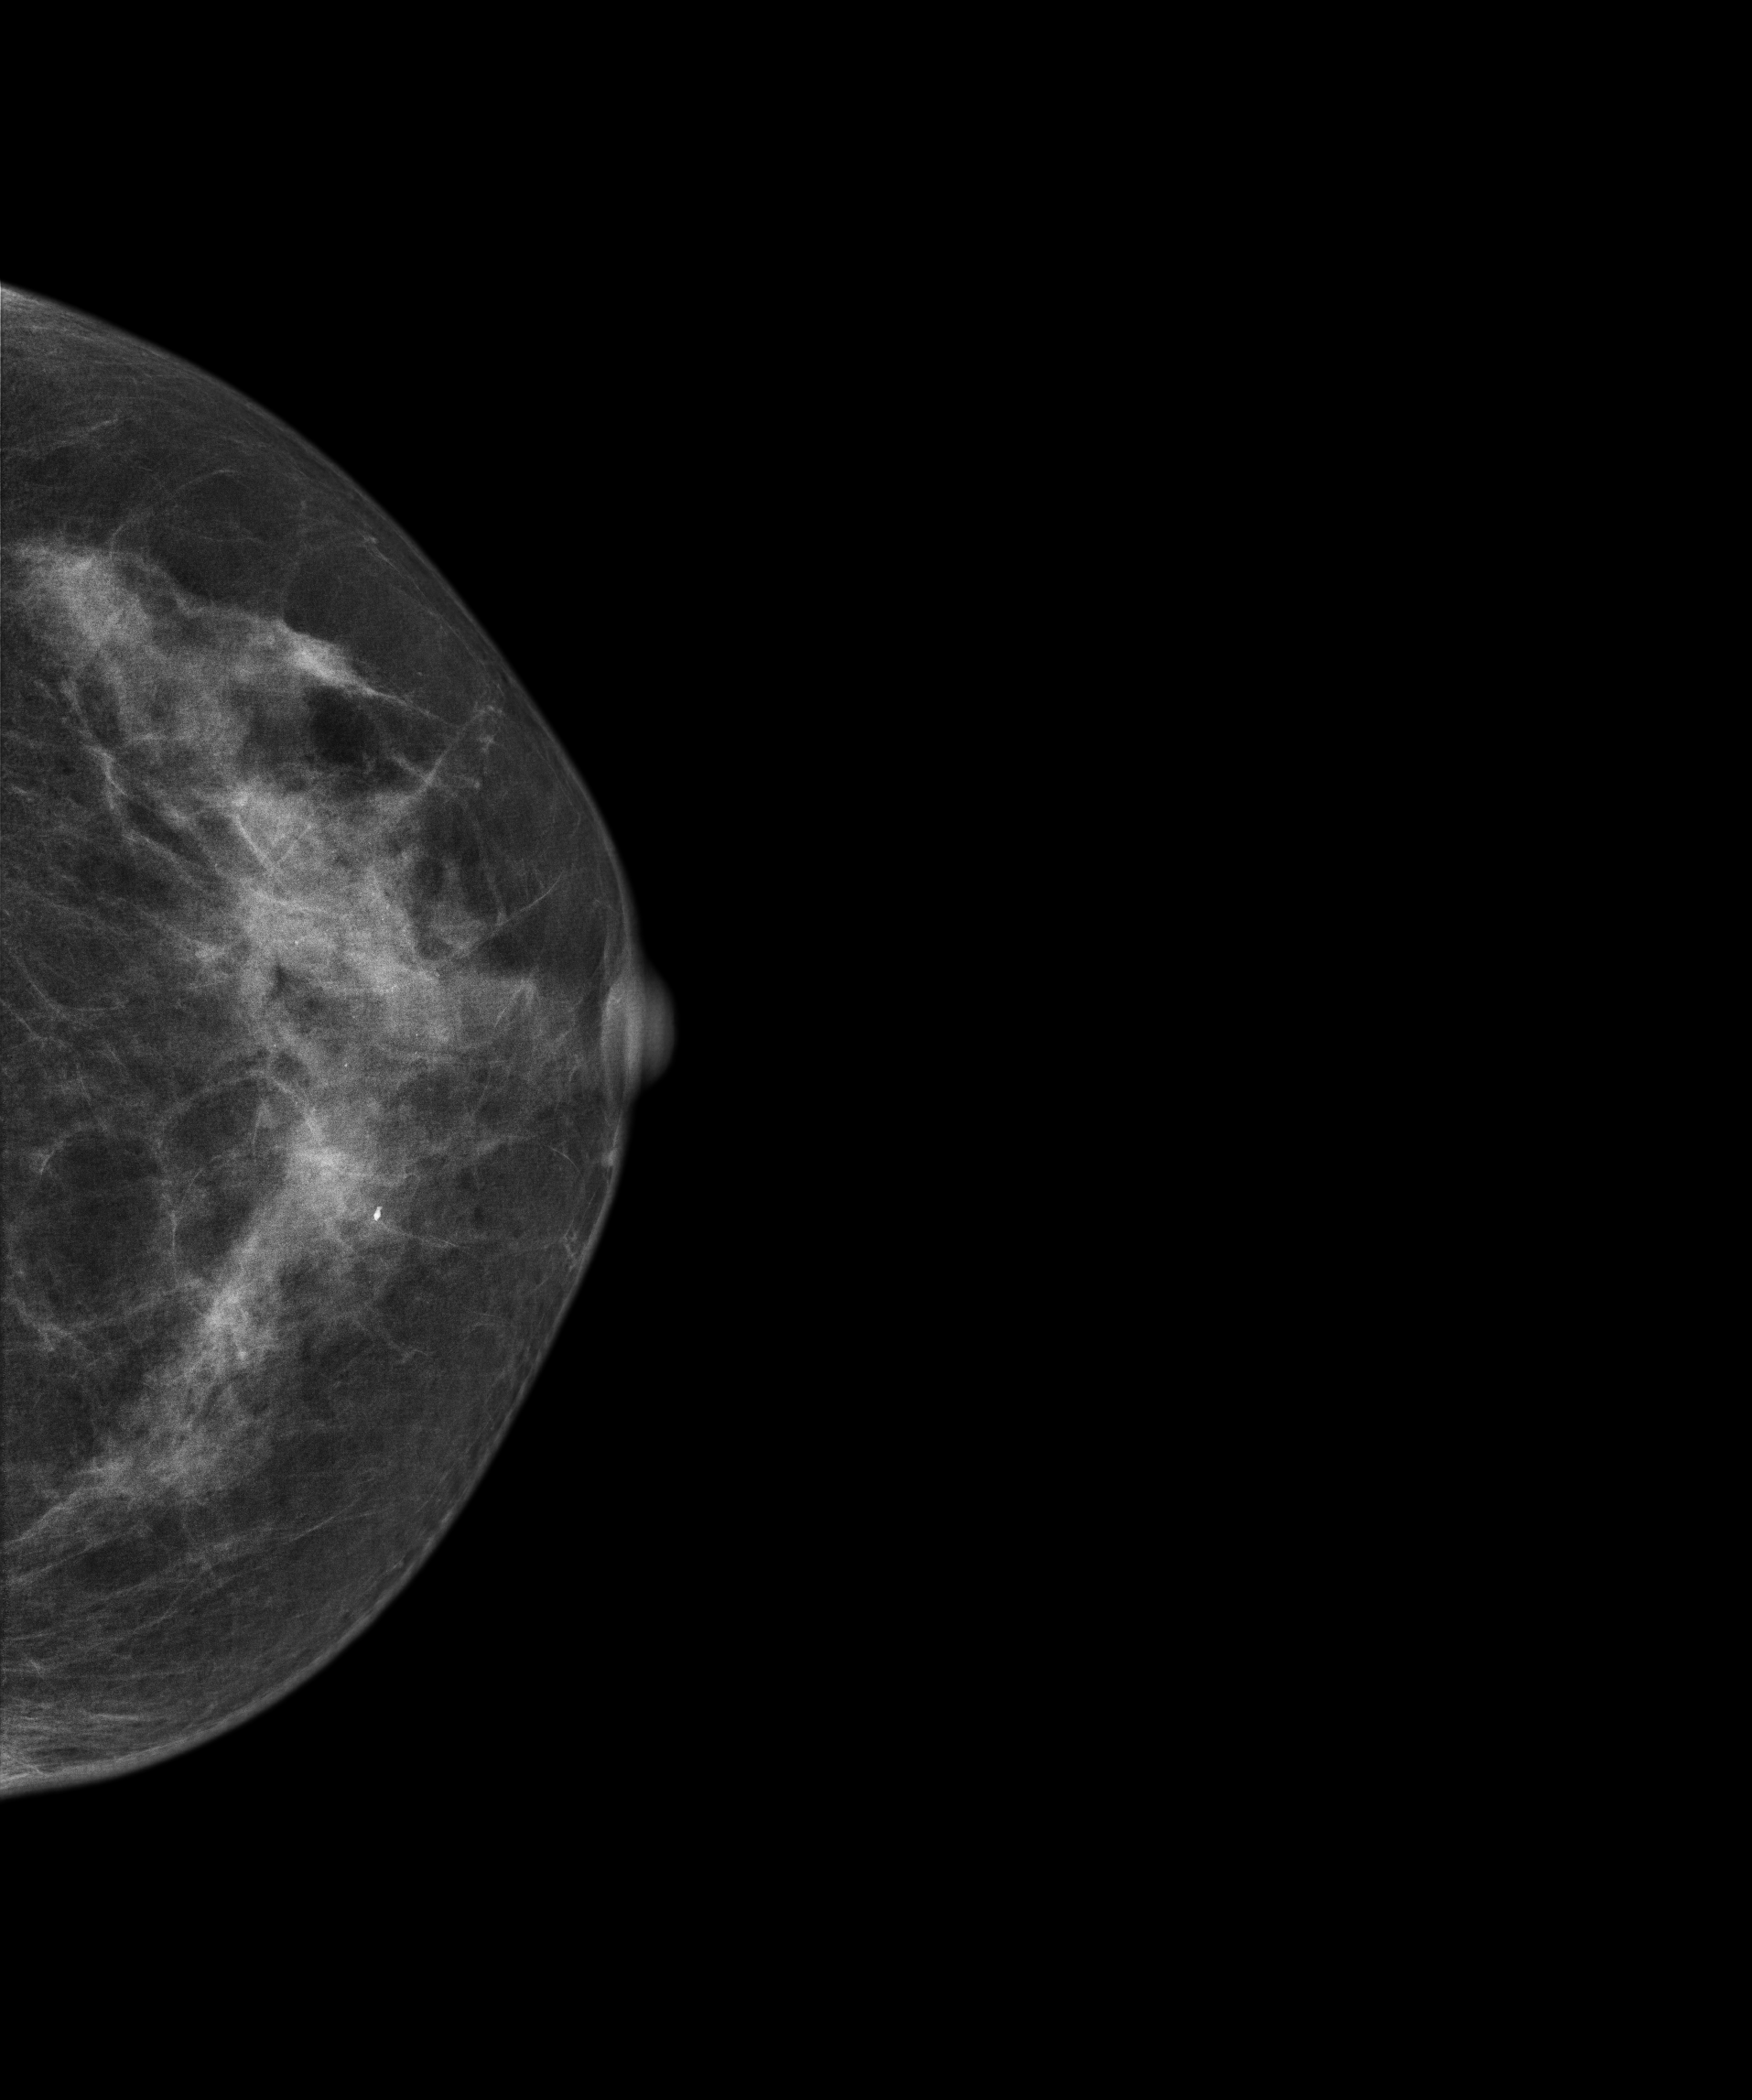
Left-breast mammogram, cranio-caudal. 55-year-old patient.
Contralateral breast — no documented abnormality on this side.